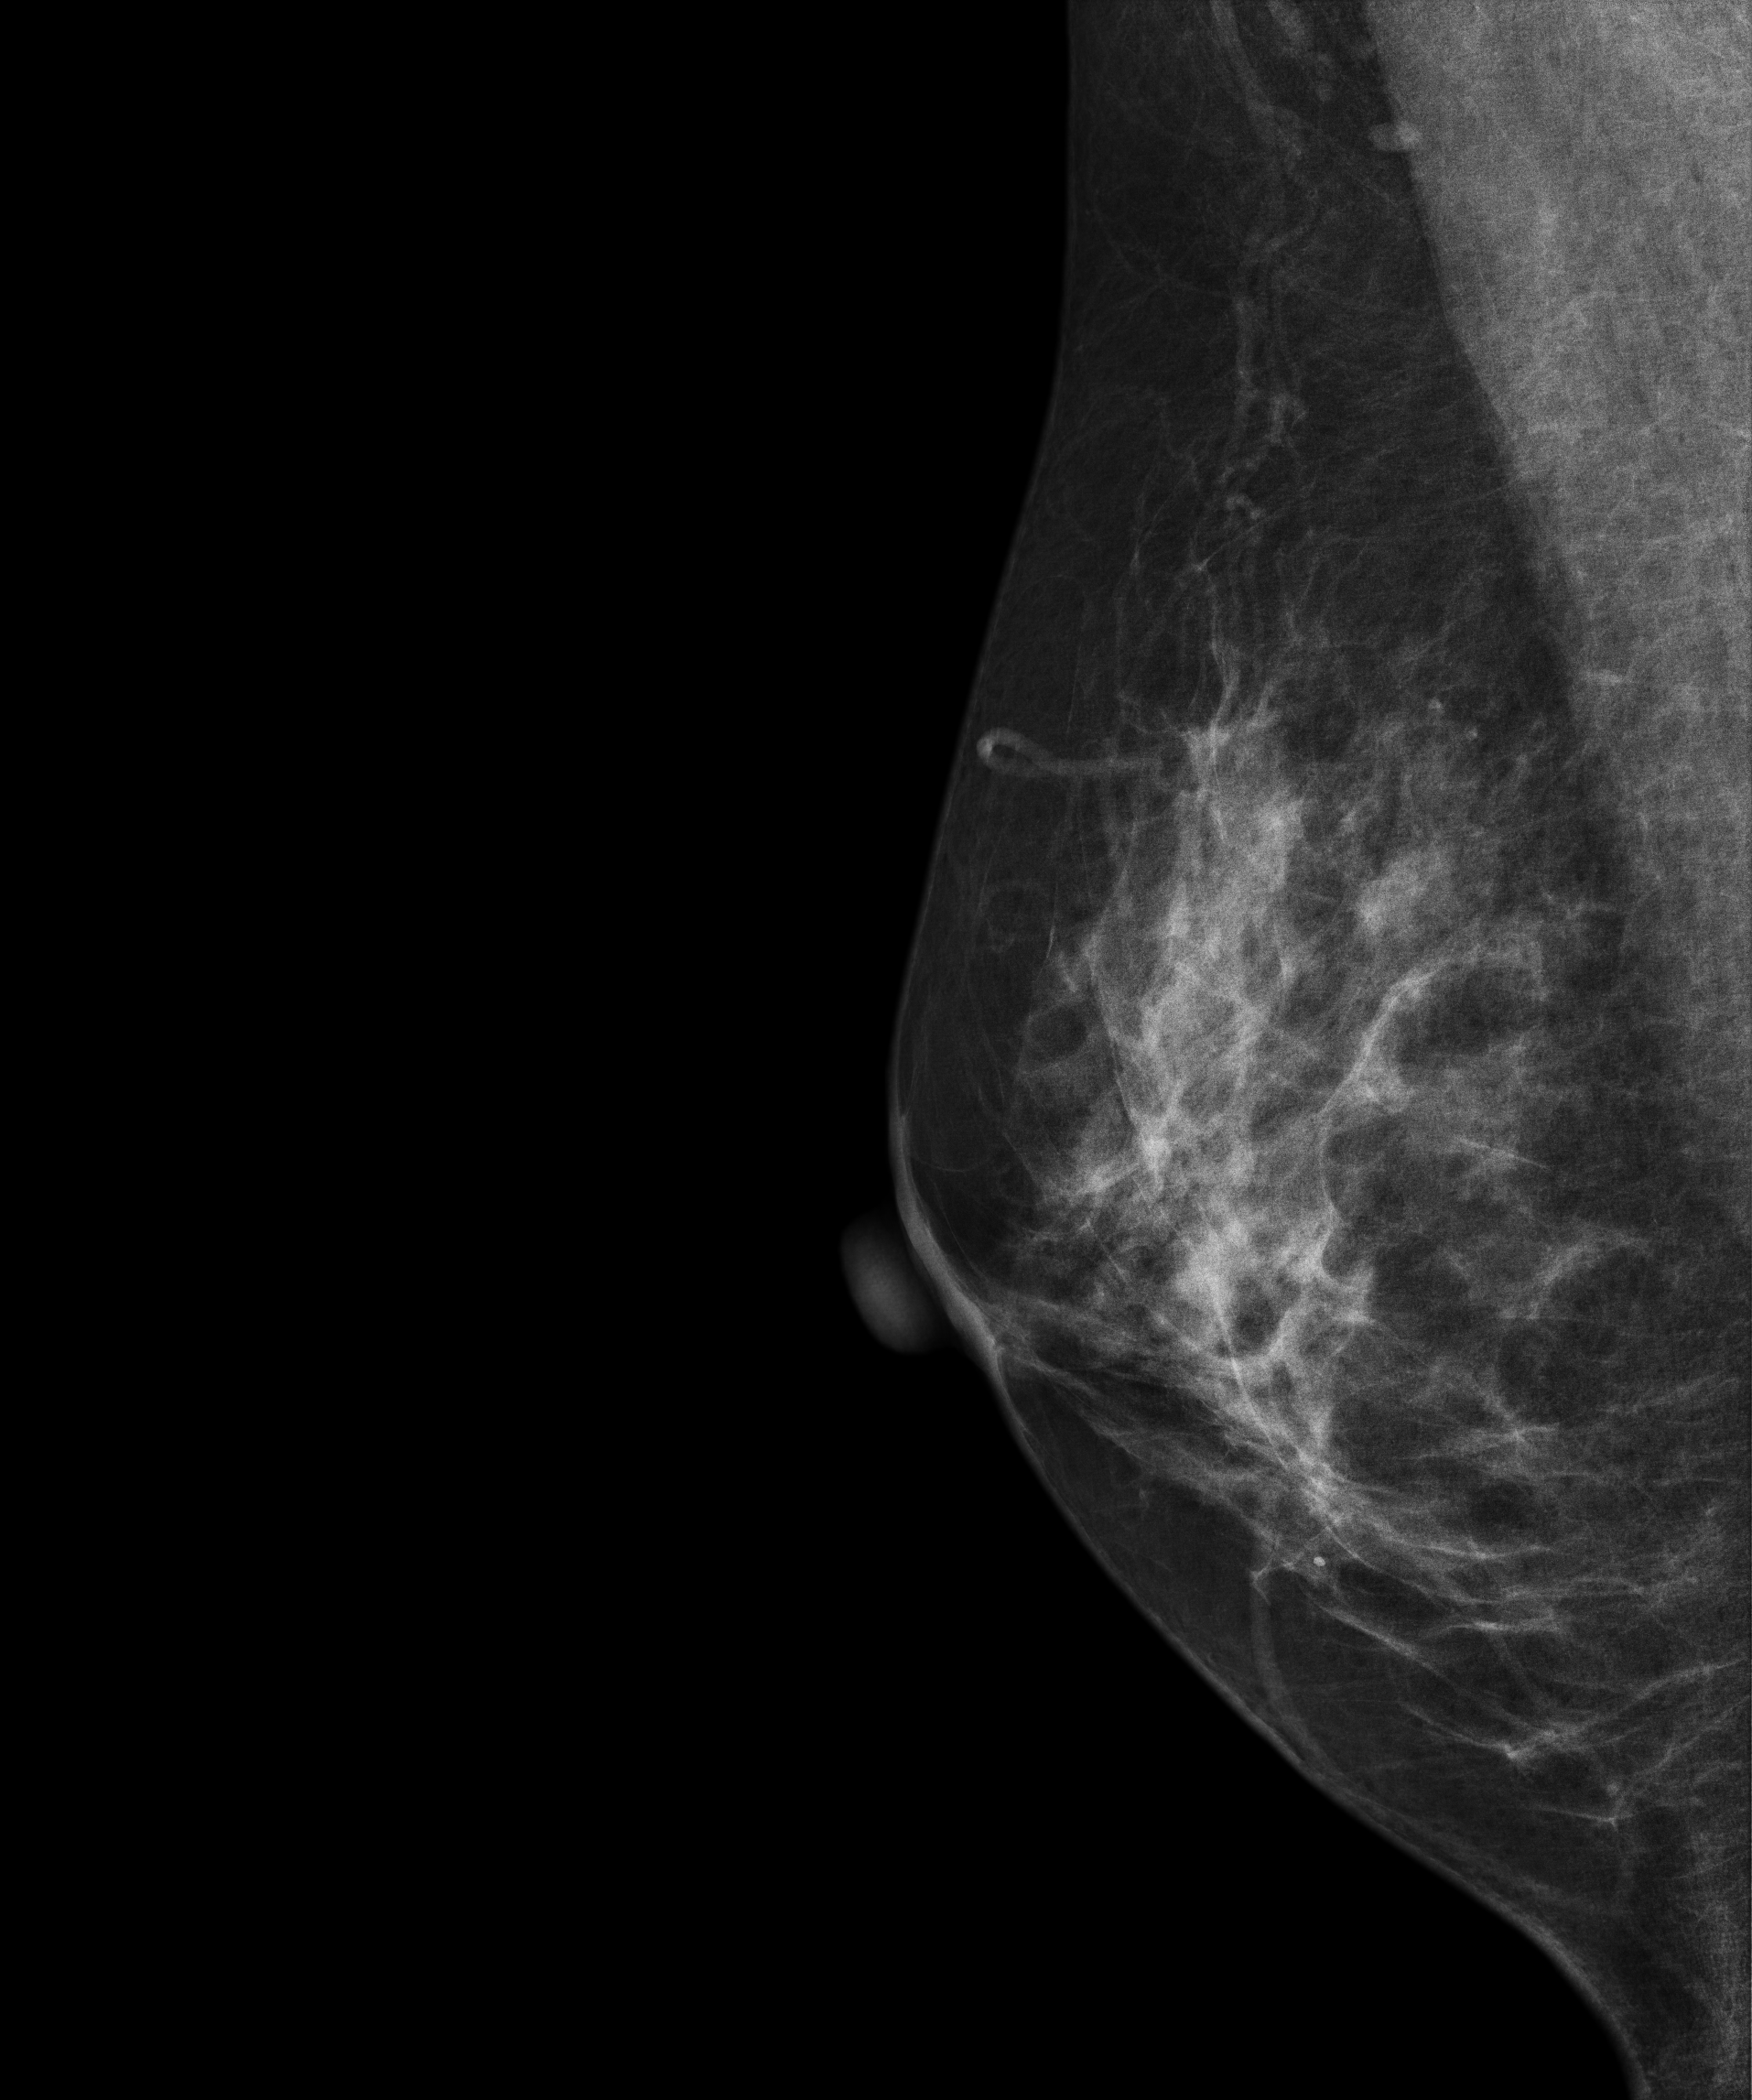
Right-breast mammogram, MLO. 50 y/o patient.
Contralateral breast — no documented abnormality on this side.